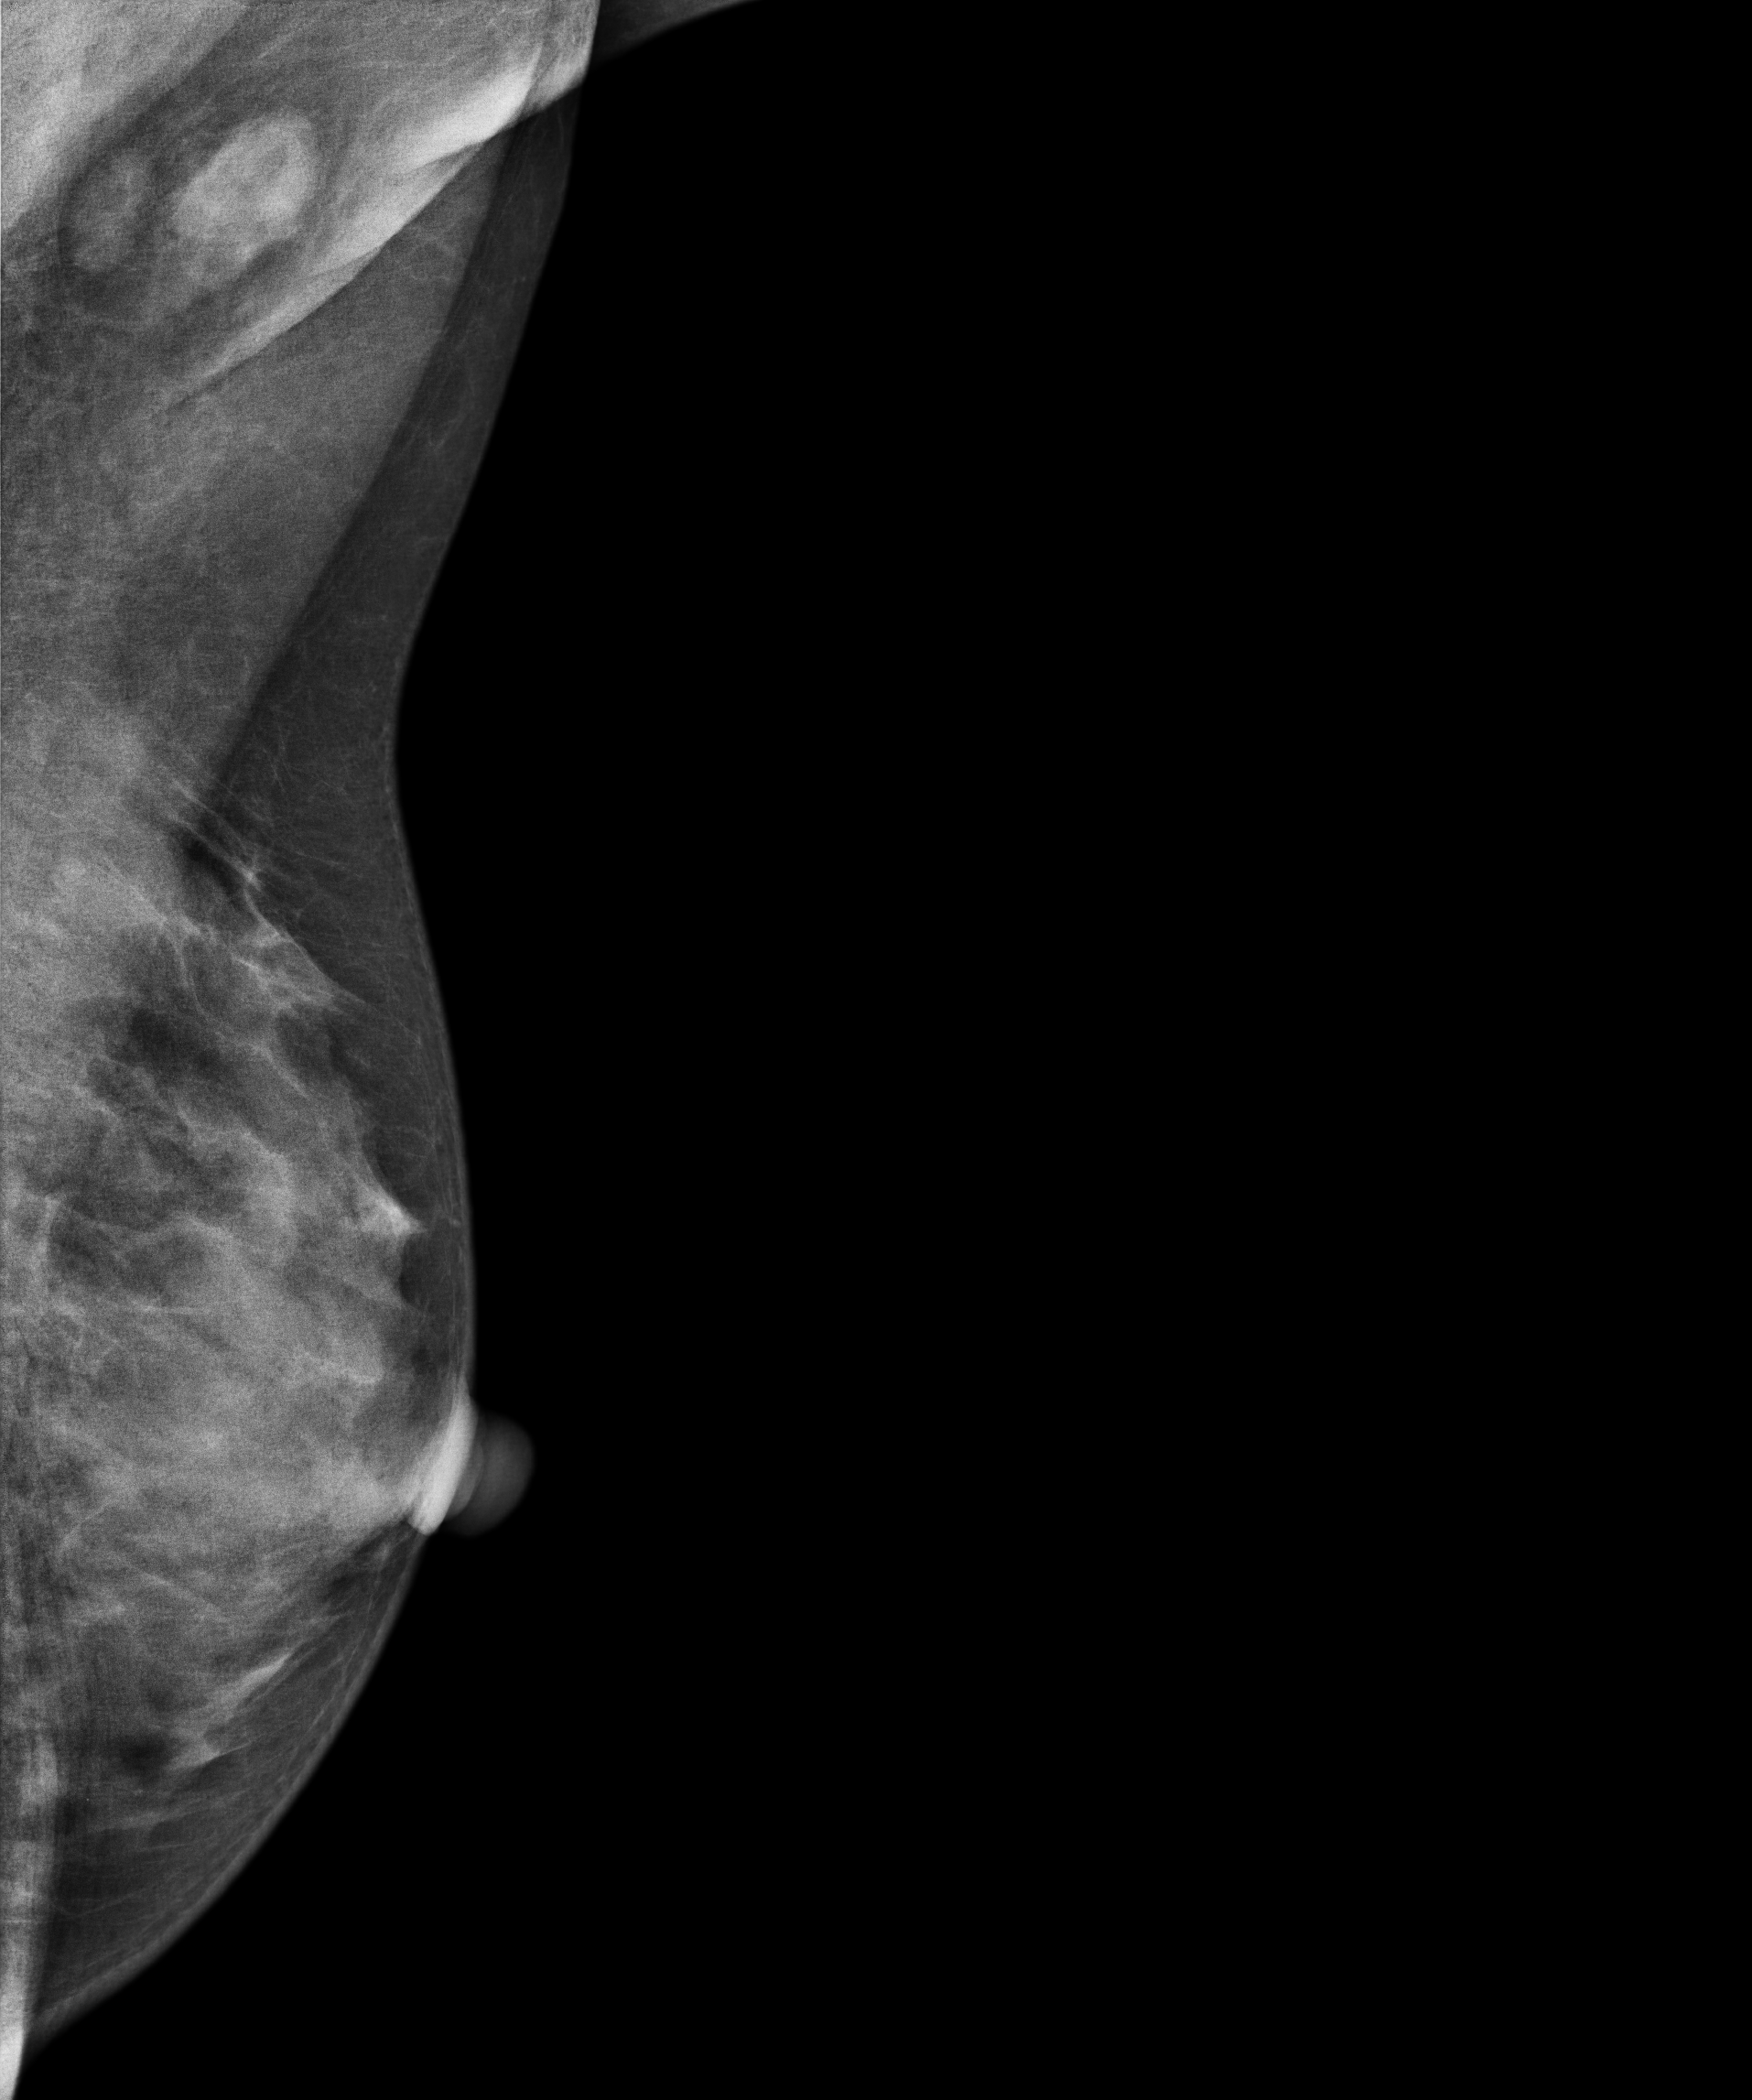
Left-breast mammogram, MLO. Patient age 33.
Contralateral breast — no documented abnormality on this side.